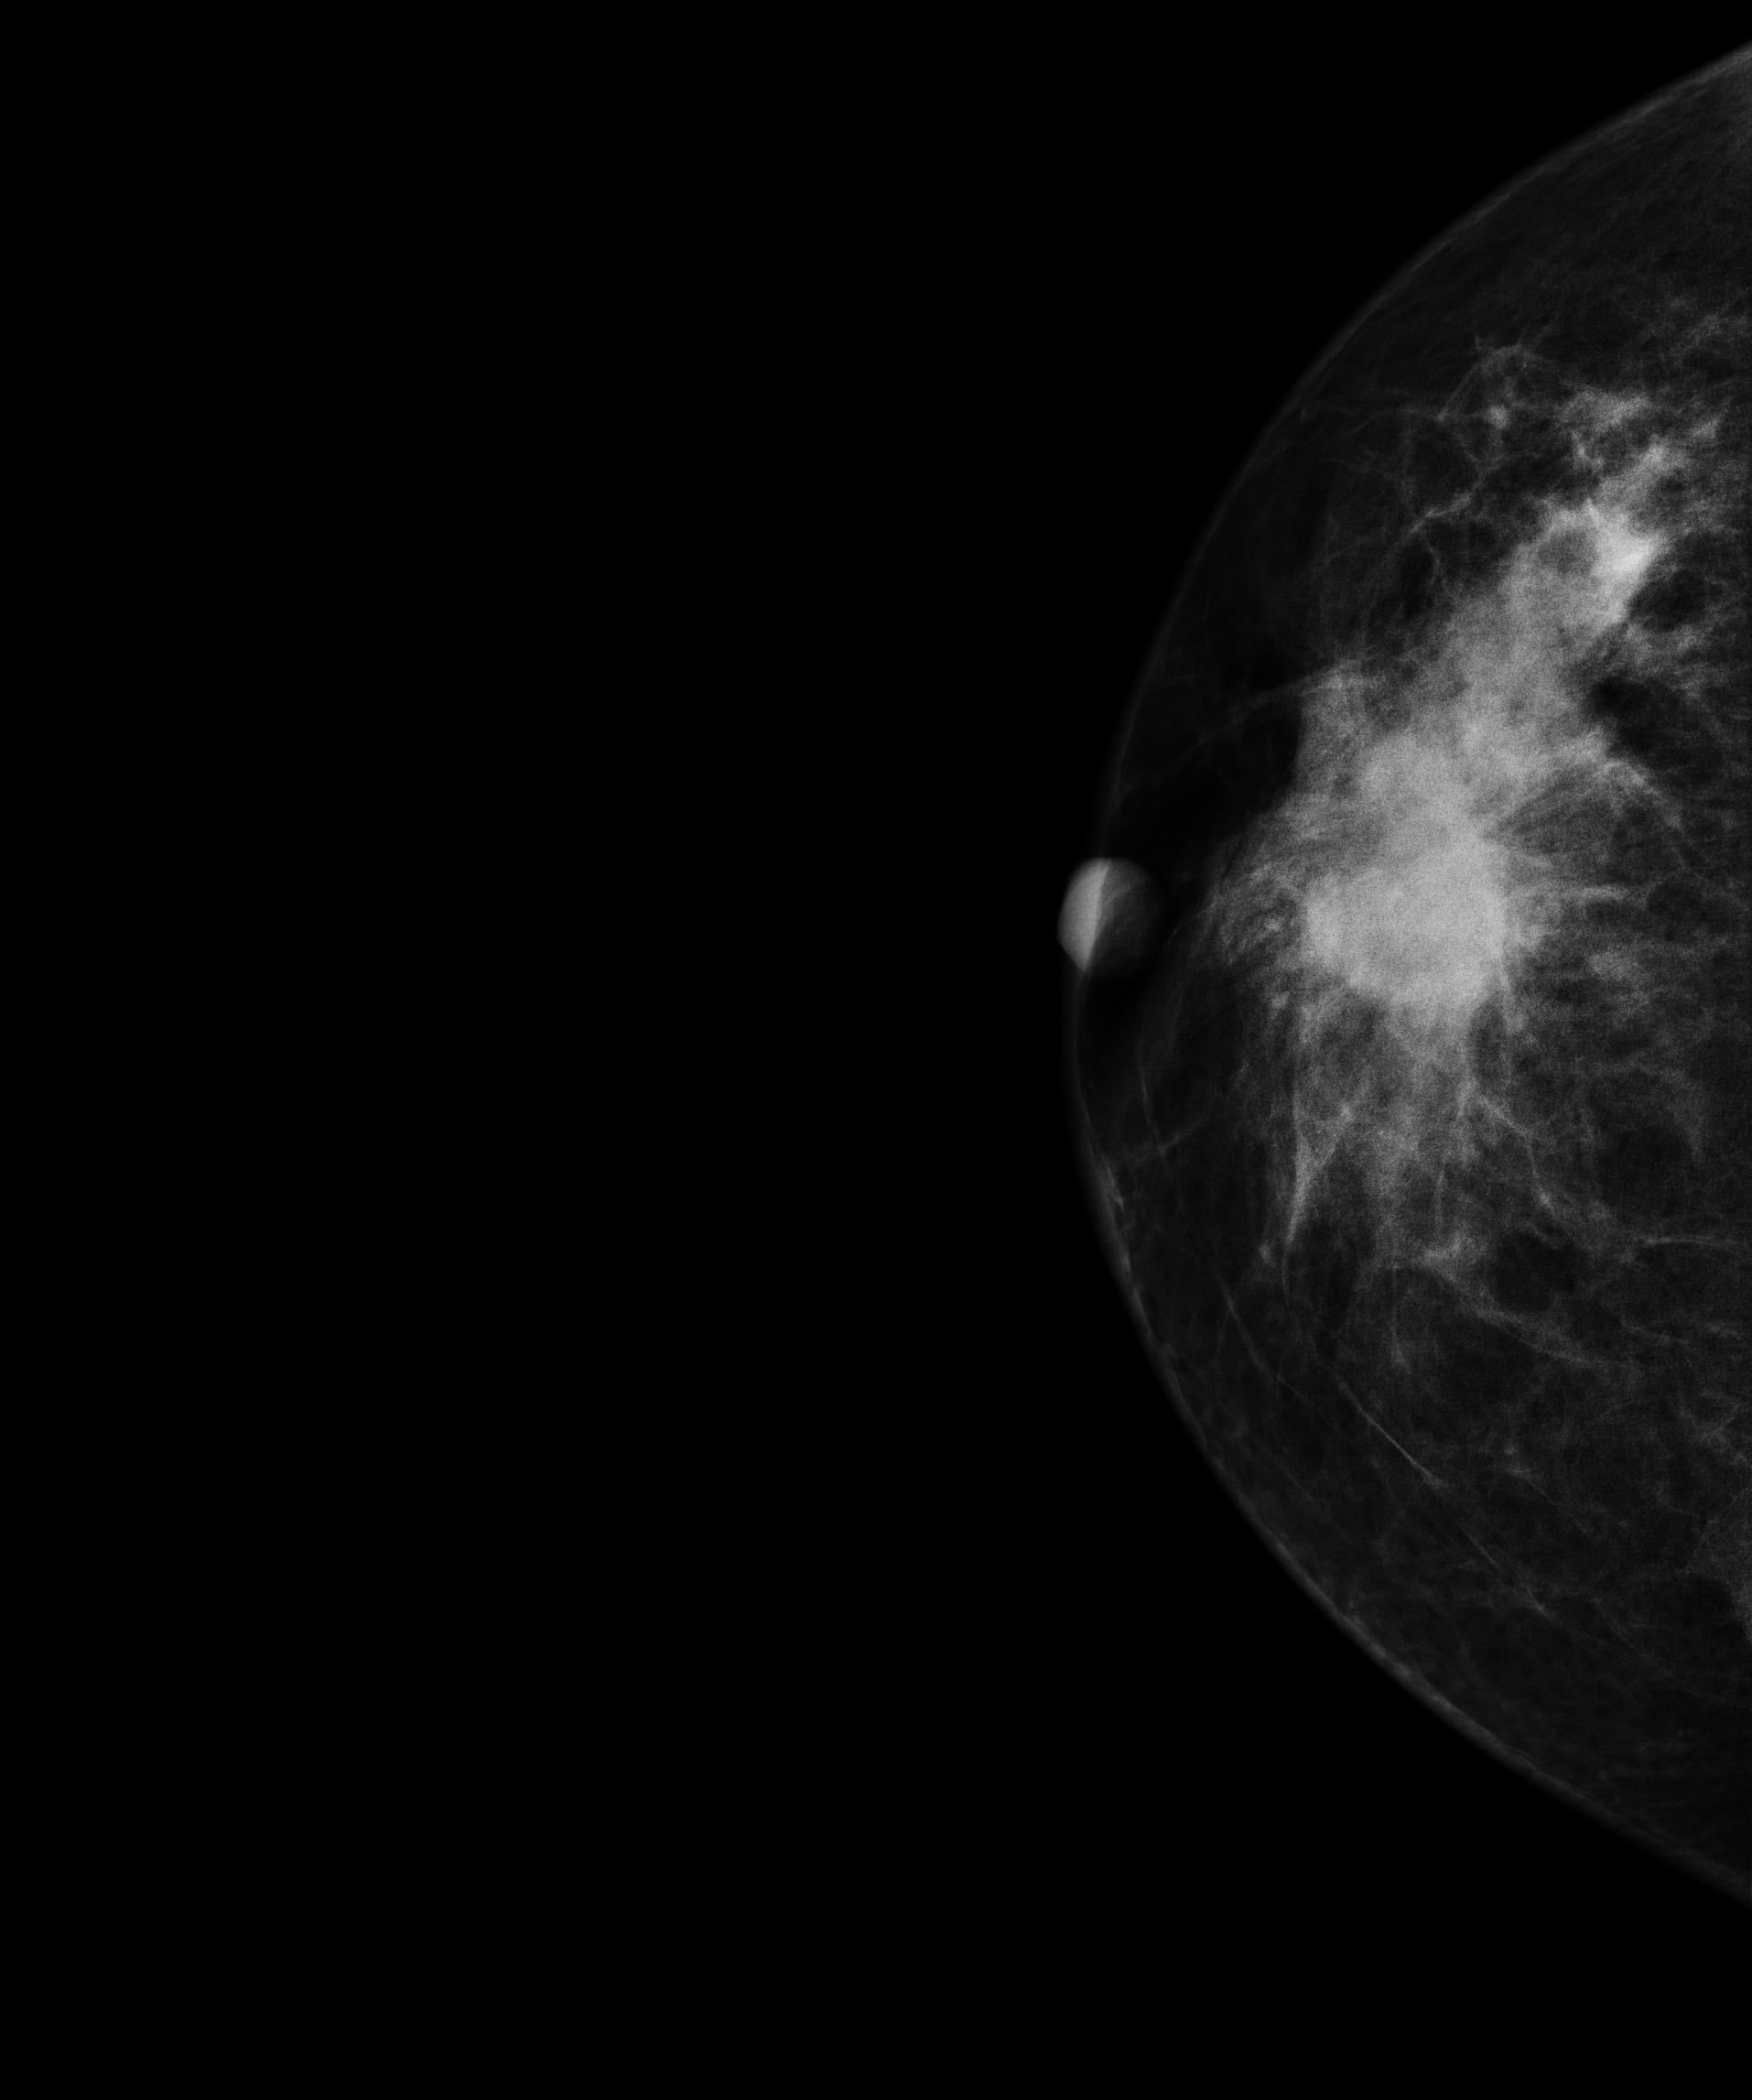
Mammogram, right breast, CC view. Patient age 41.
This breast has a mass, biopsy-confirmed malignant. Molecular subtype: luminal B.